Mammogram, right breast, cranio-caudal view. Patient age 46.
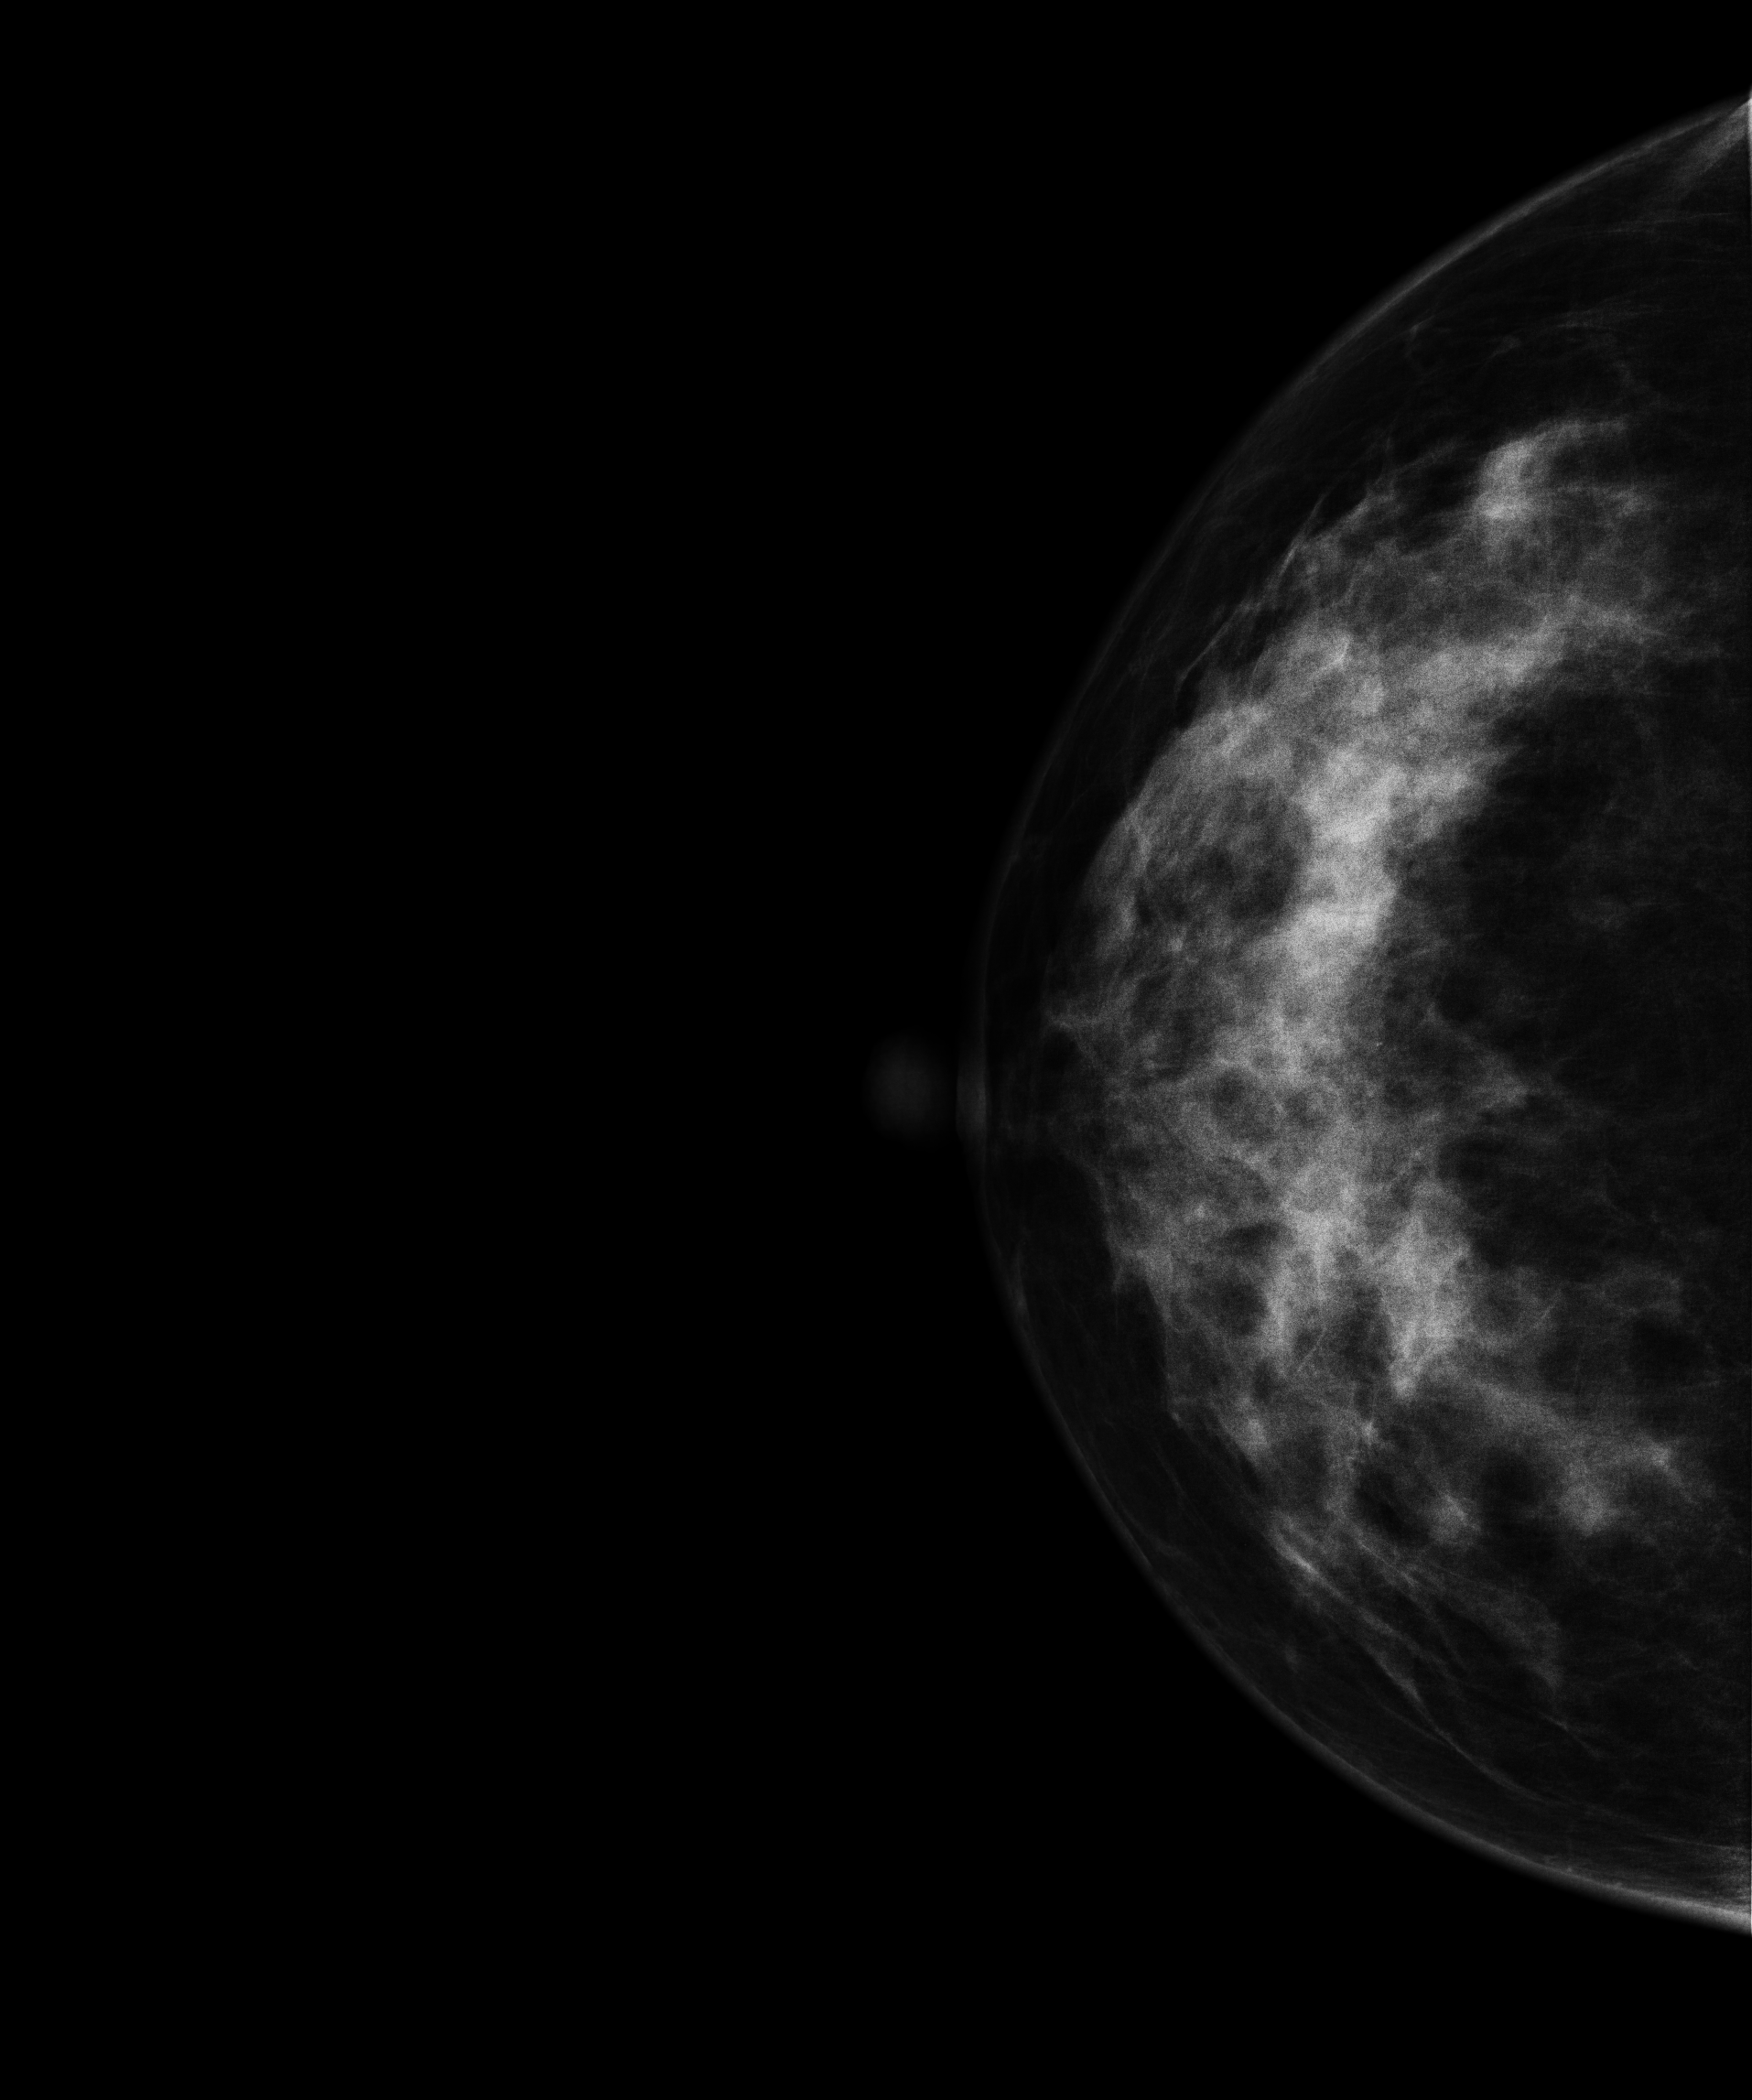
Contralateral breast — no documented abnormality on this side.